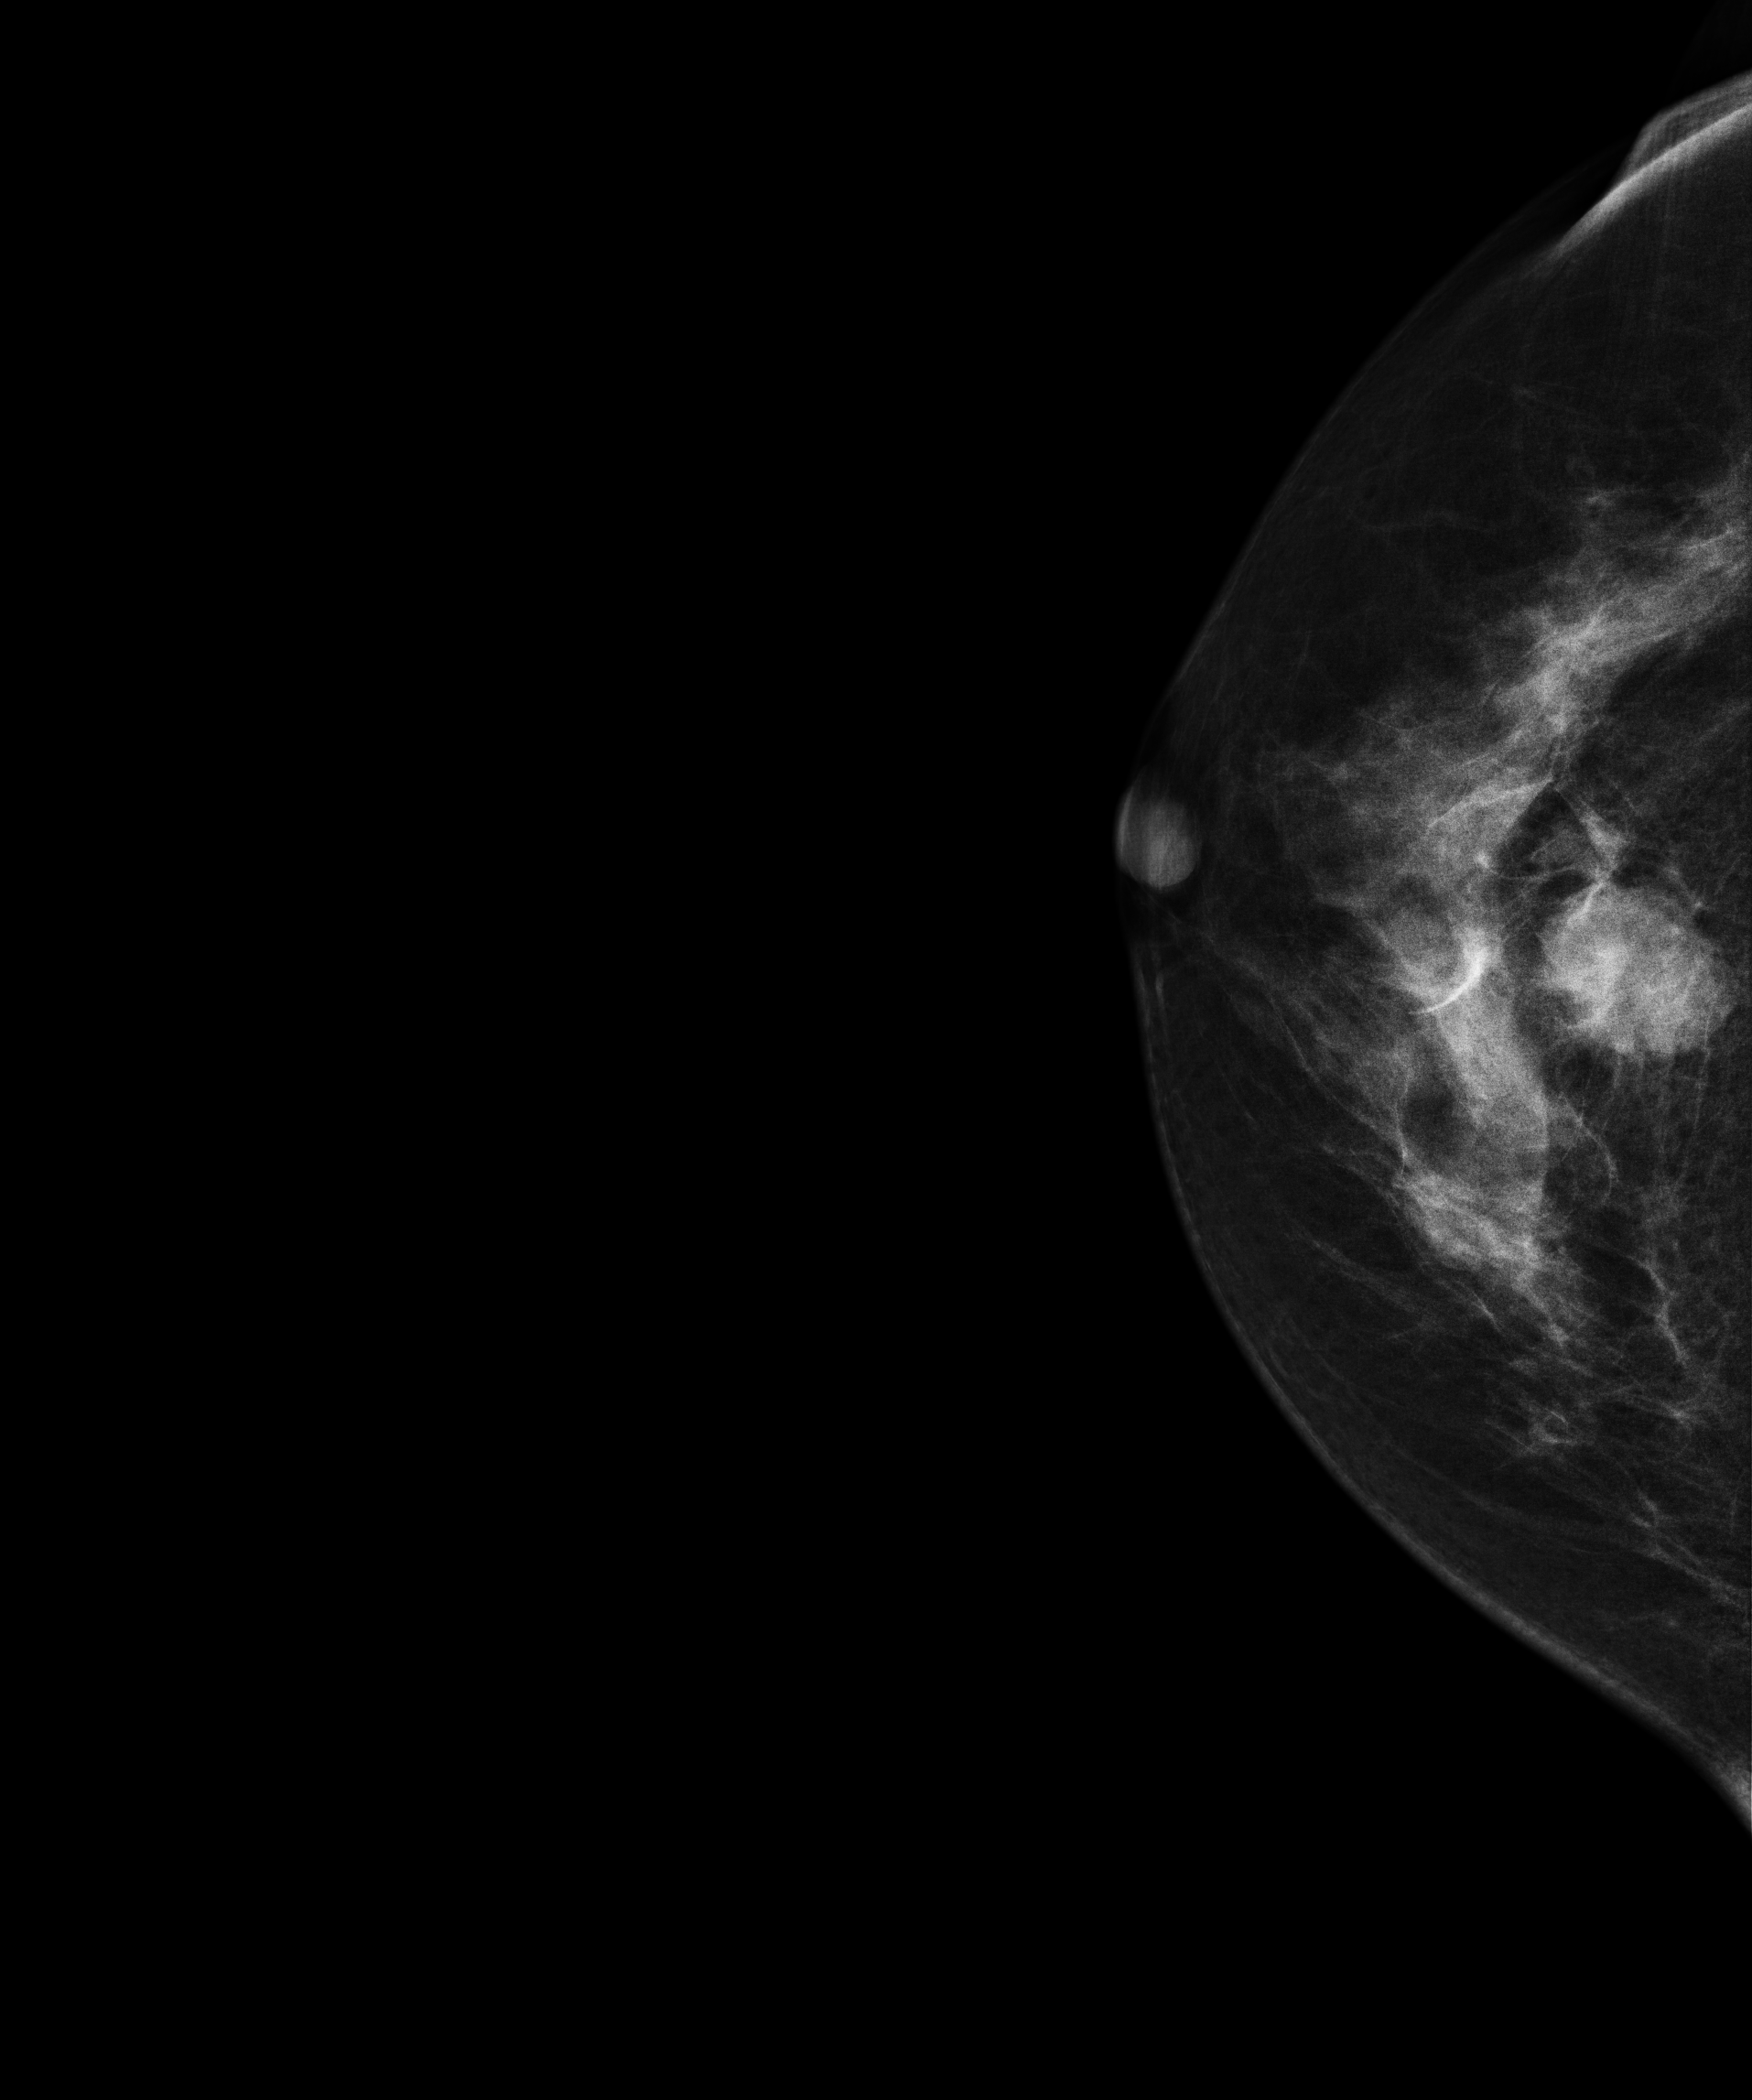
CC mammogram of the right breast. Patient age 65.
This breast has a mass, pathology-confirmed malignant. Molecular subtype: triple-negative.